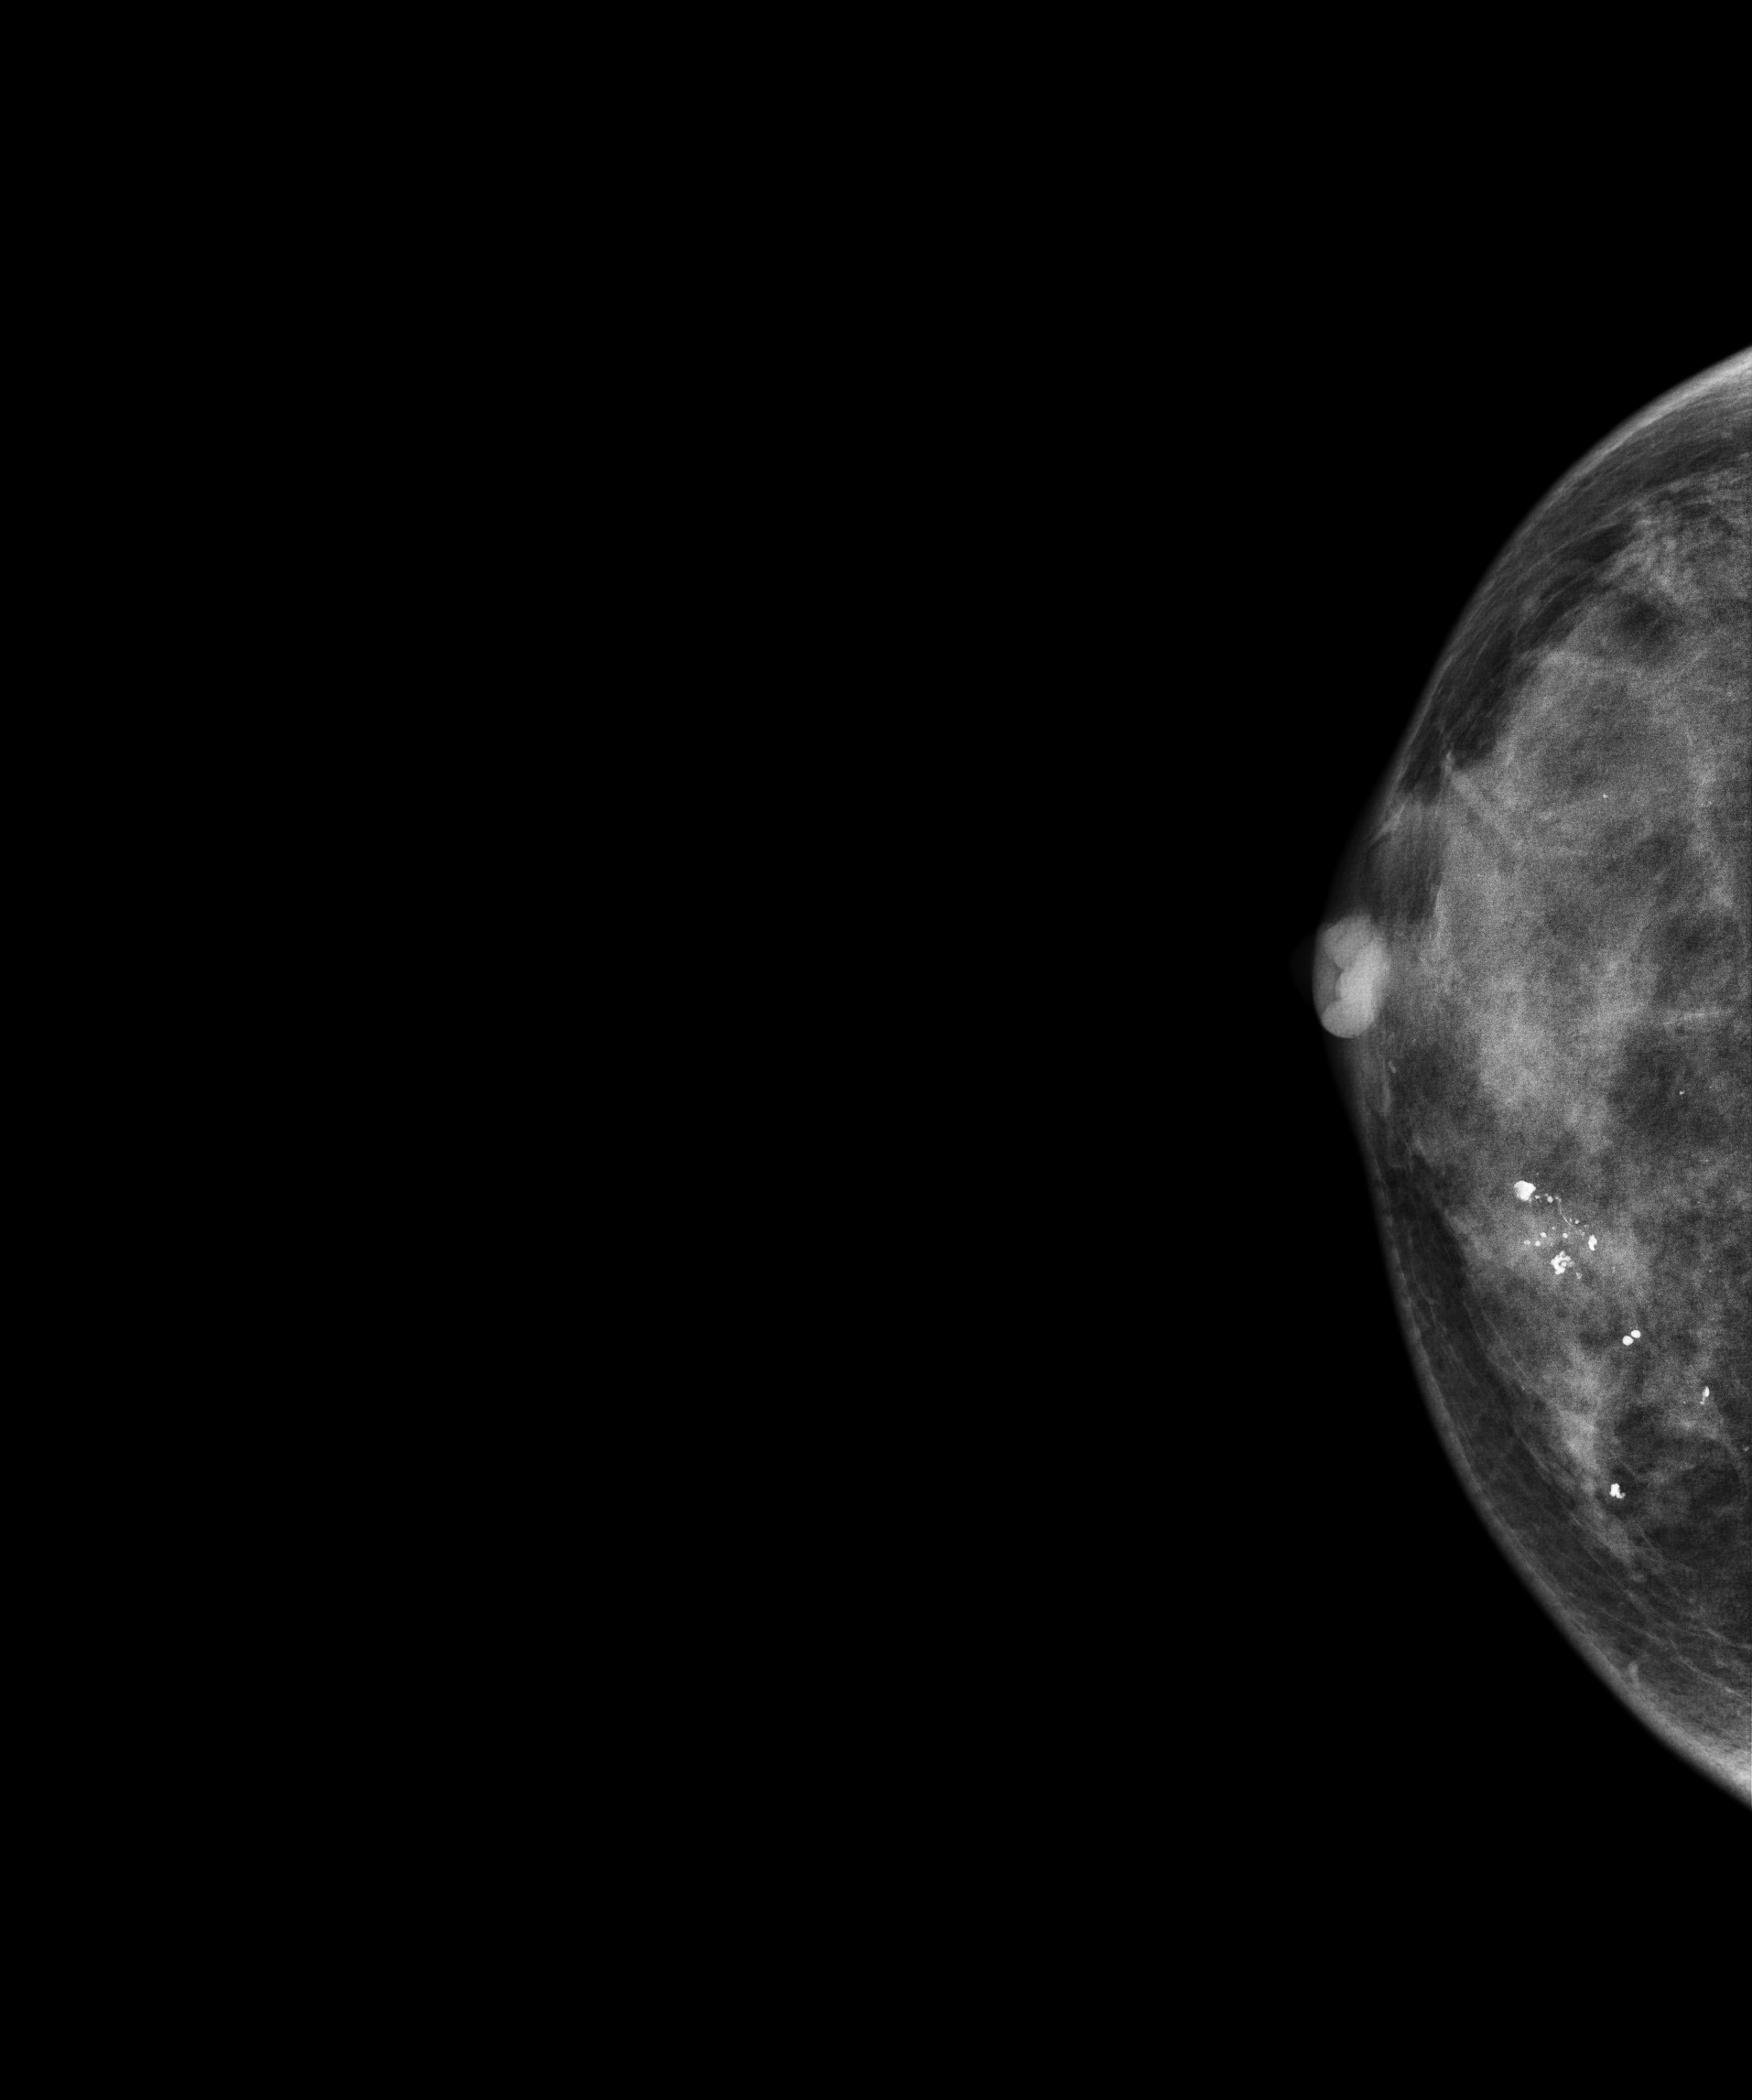
Mammogram — right cranio-caudal. 29-year-old patient.
This breast has calcifications, biopsy-confirmed benign.